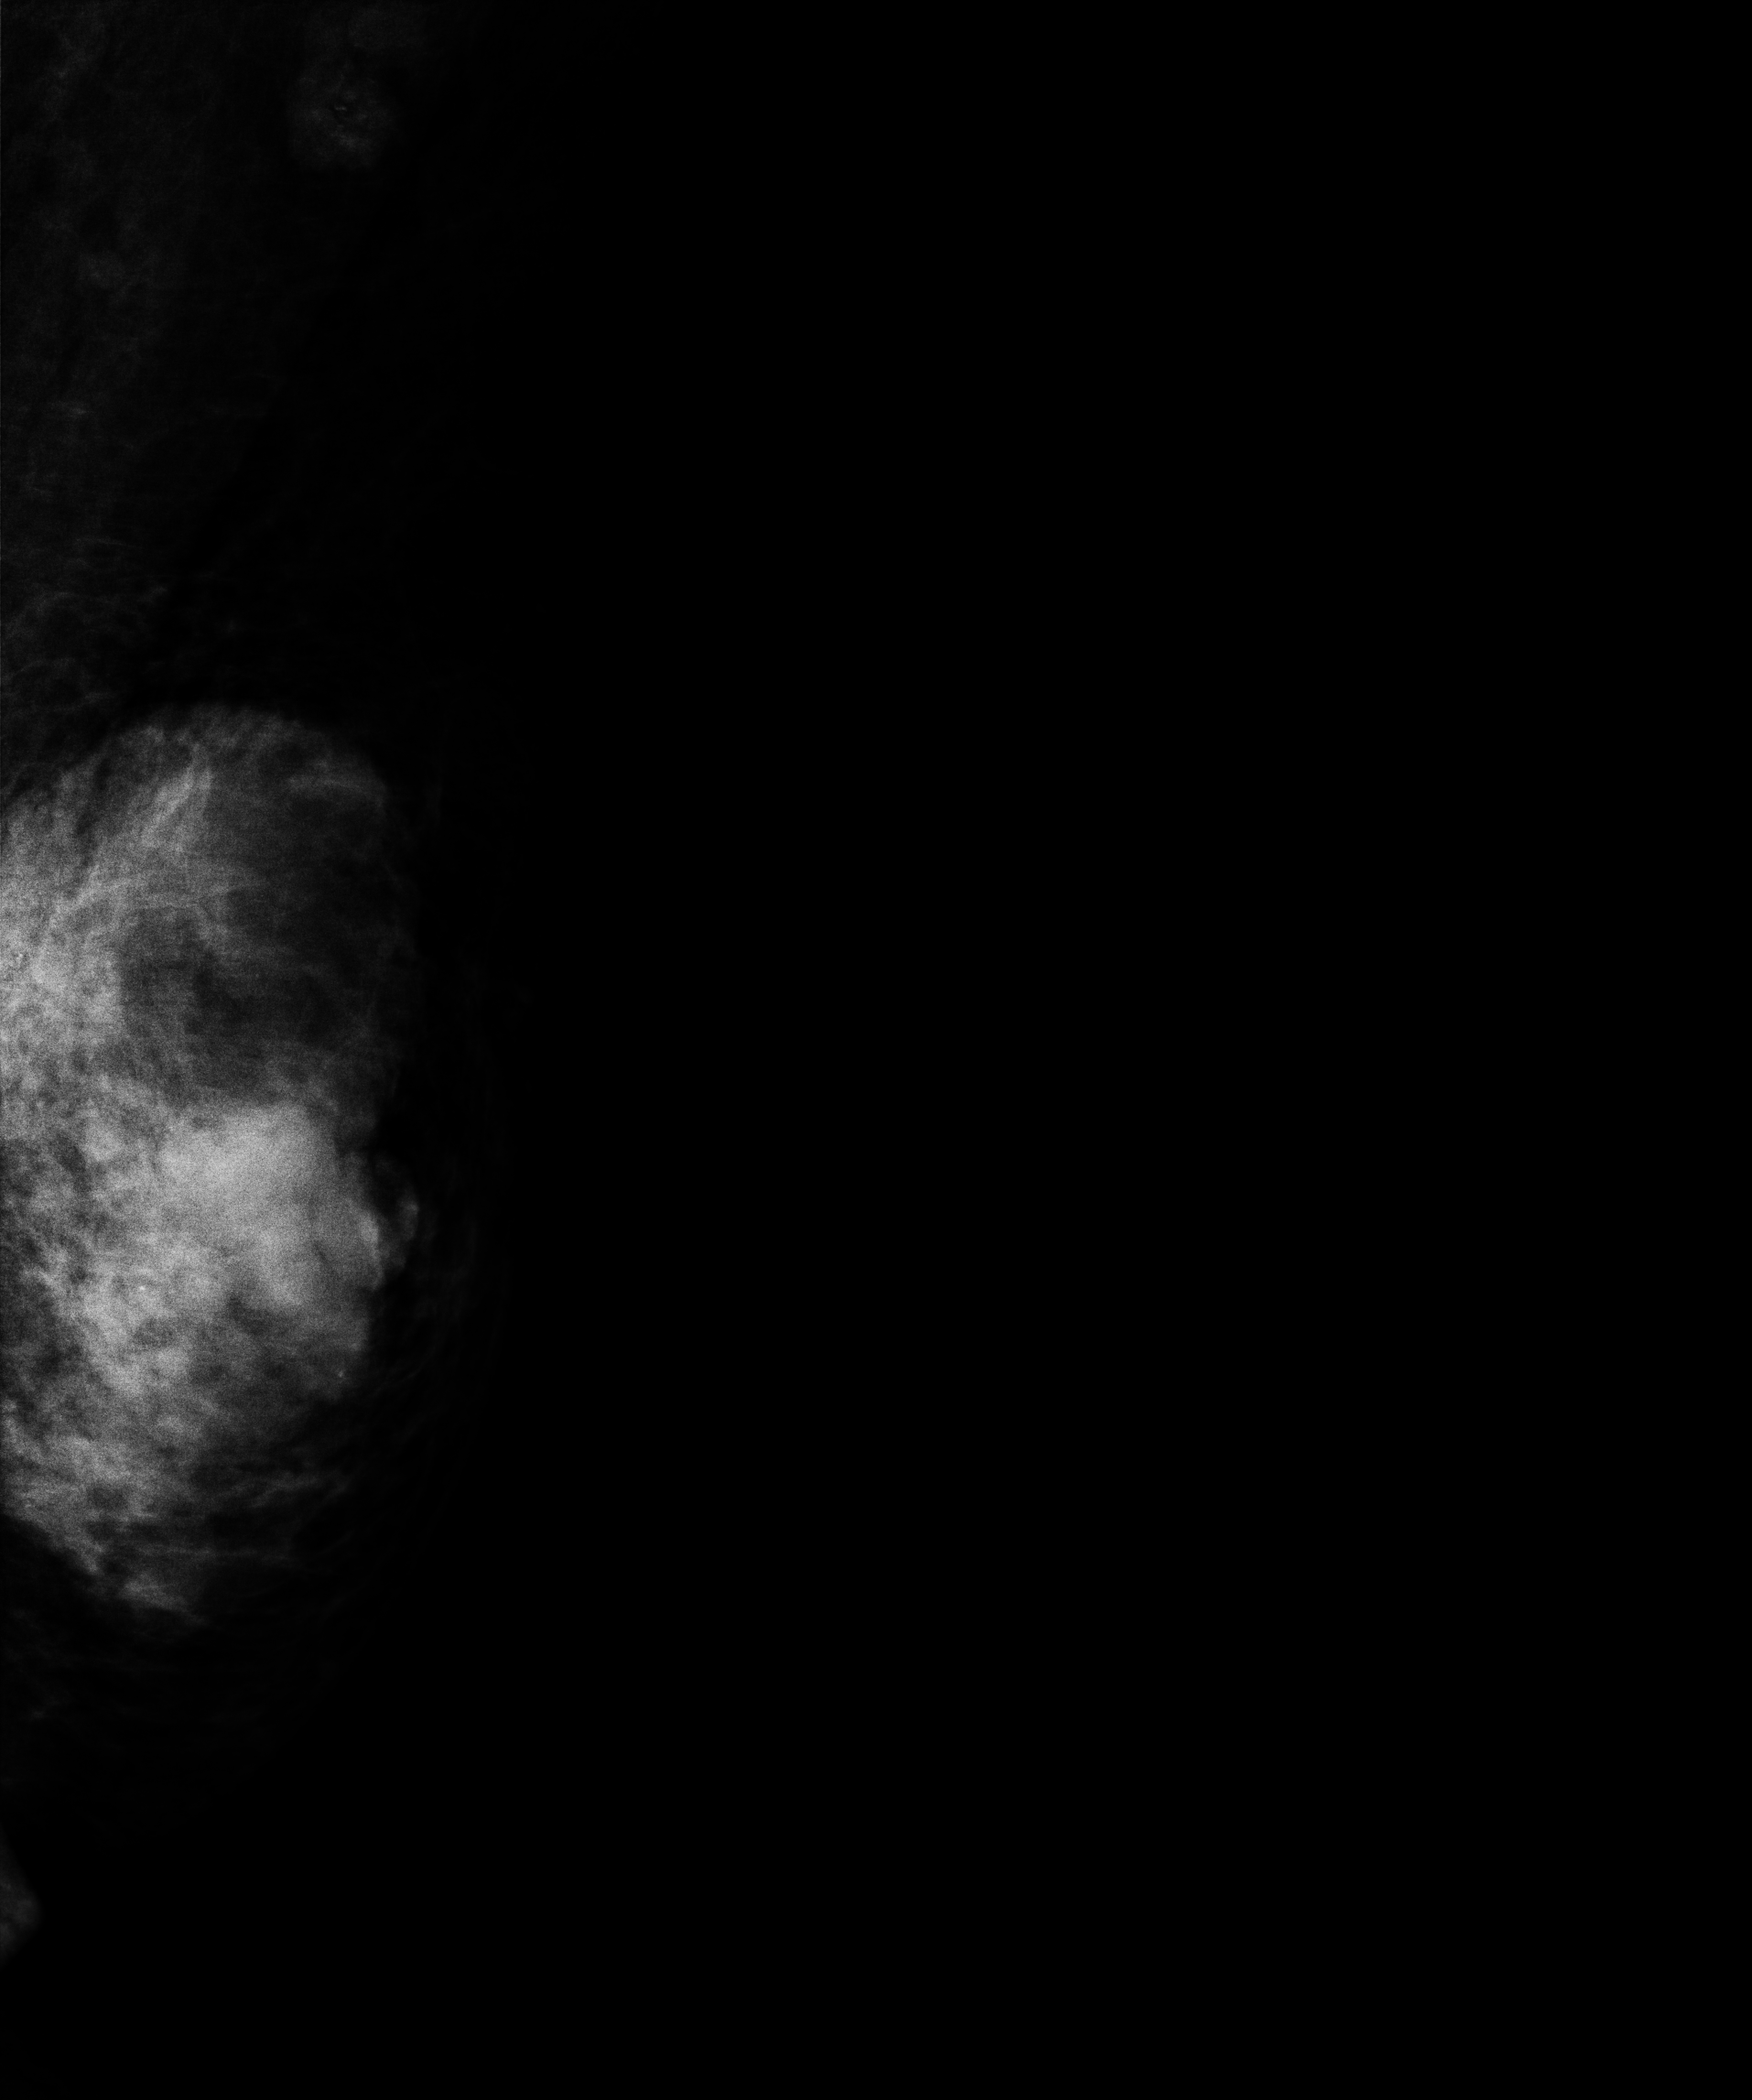
Digital mammography. Left breast, CC projection. 46-year-old patient.
This breast has a mass, pathology-confirmed malignant.